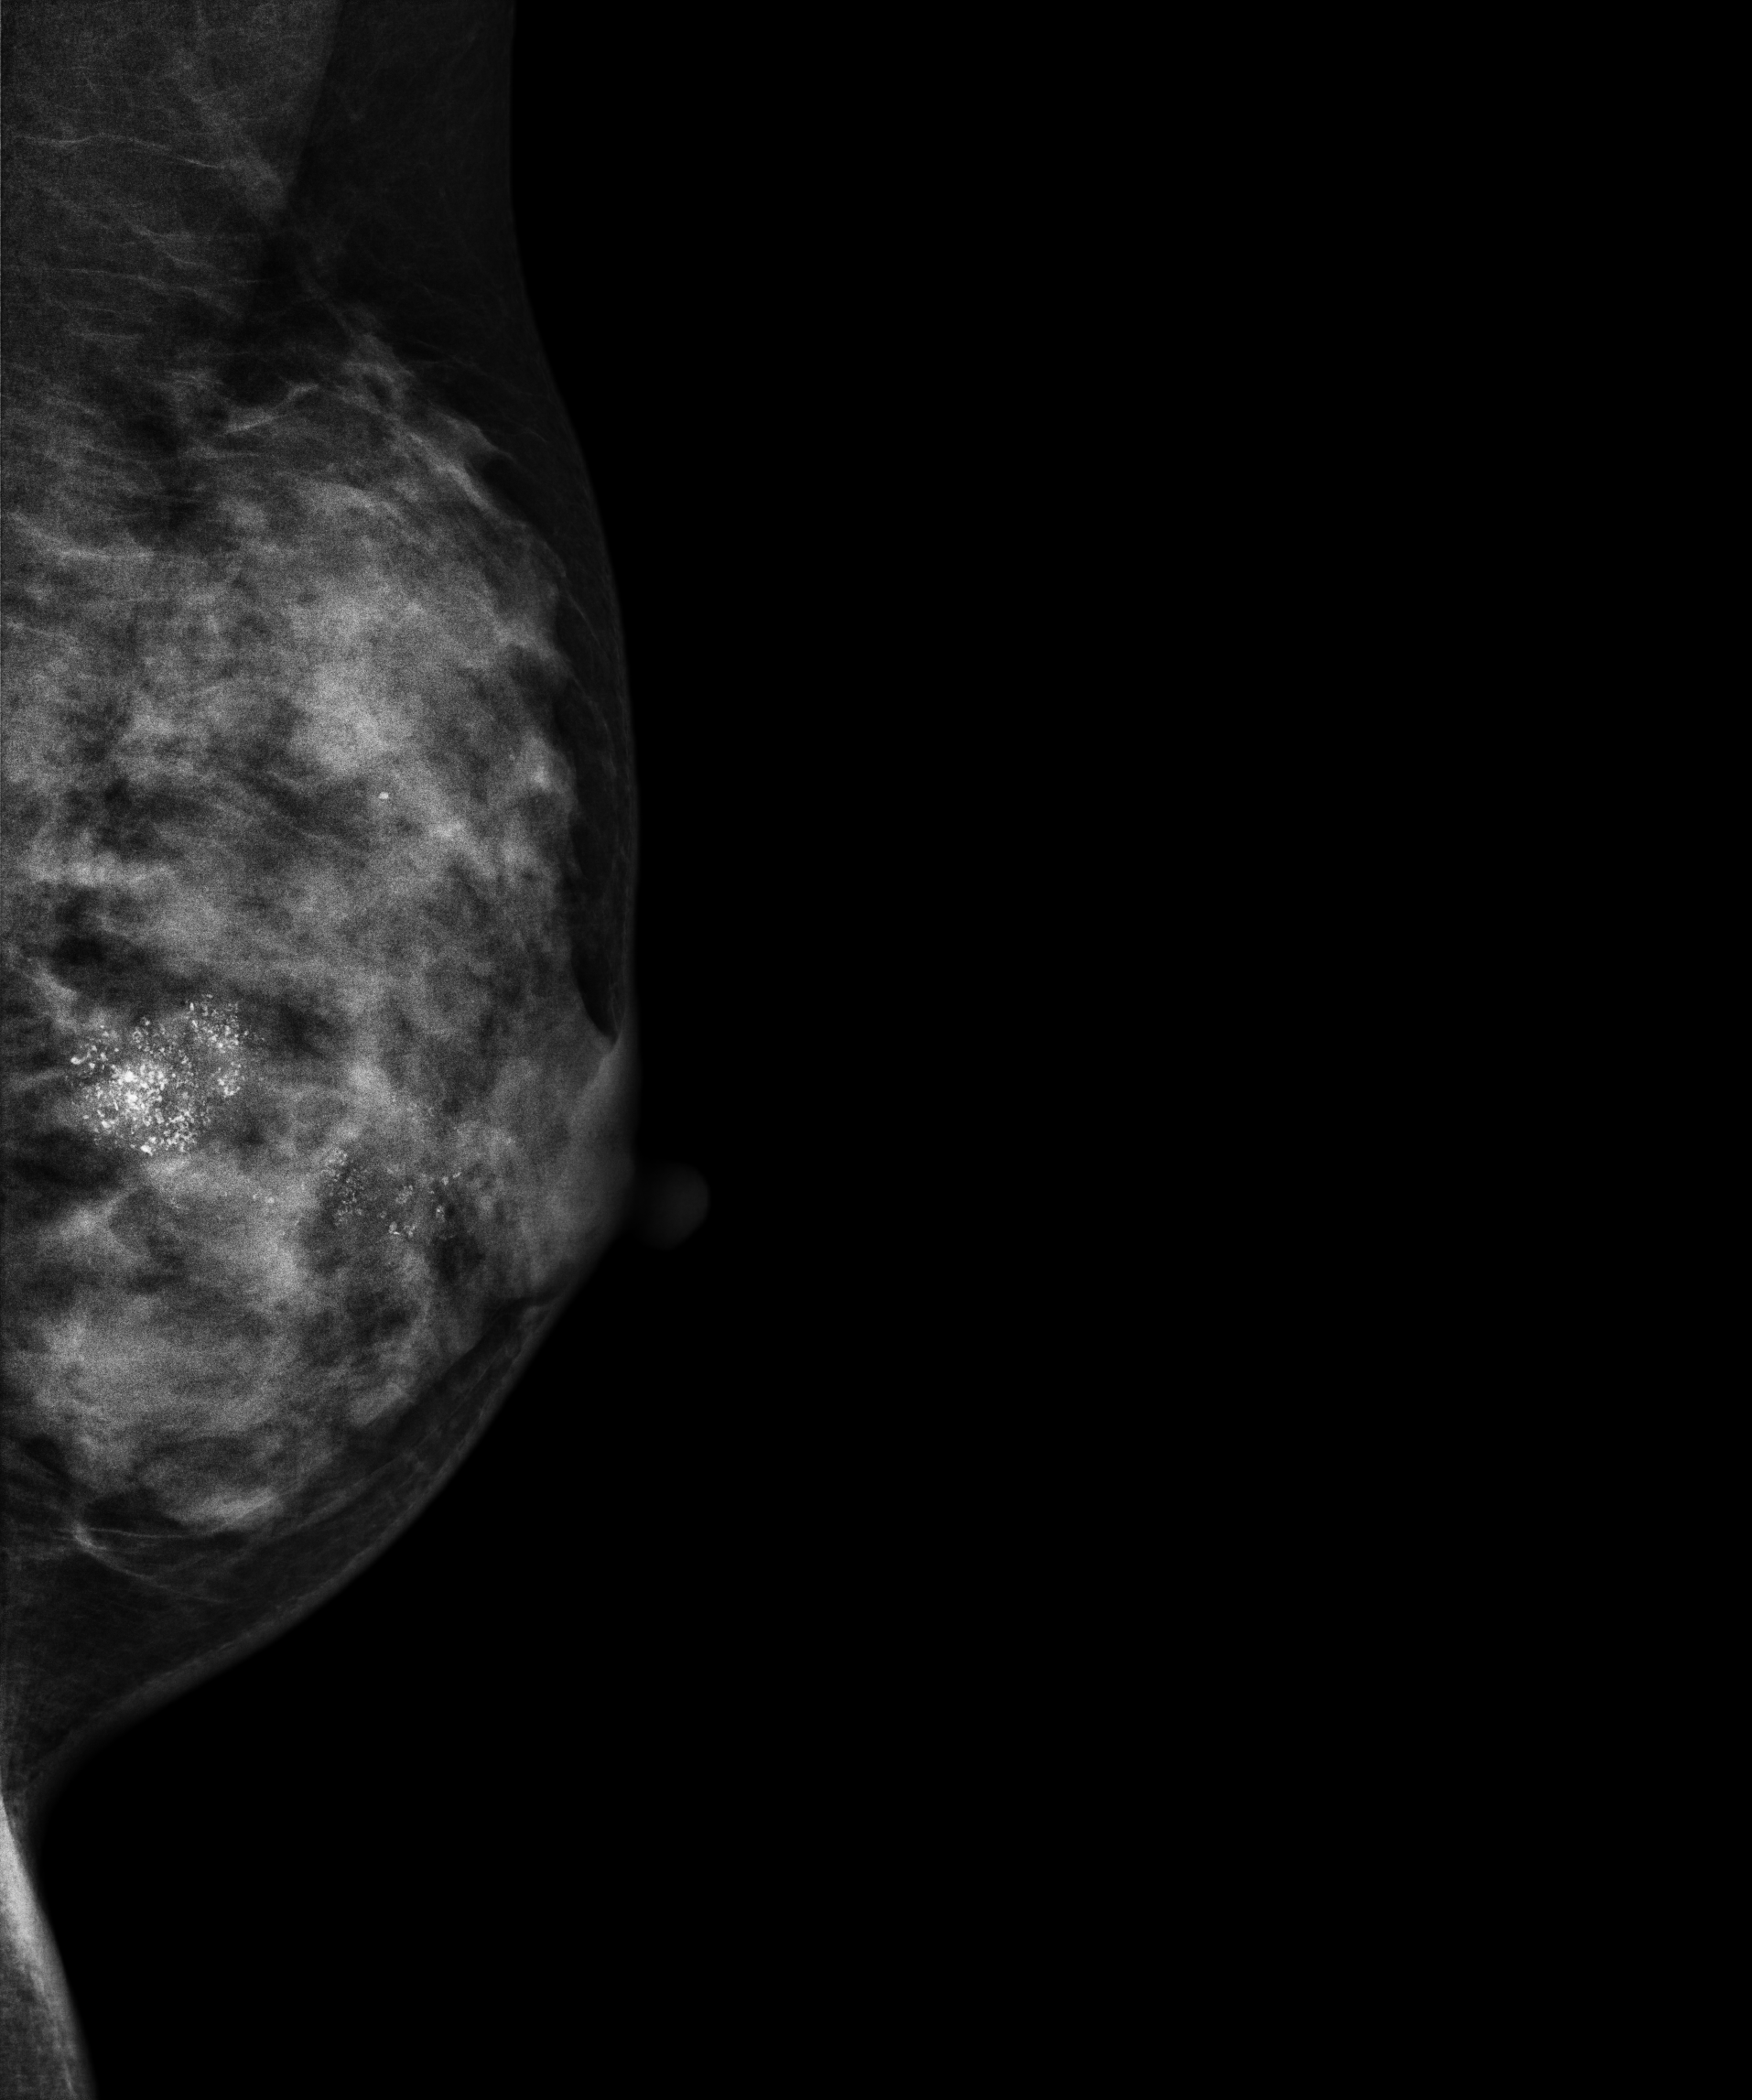
Mammogram, left breast, MLO view. 33-year-old patient.
This breast has calcifications, pathology-confirmed malignant.